Mammogram — left cranio-caudal. Patient age 43.
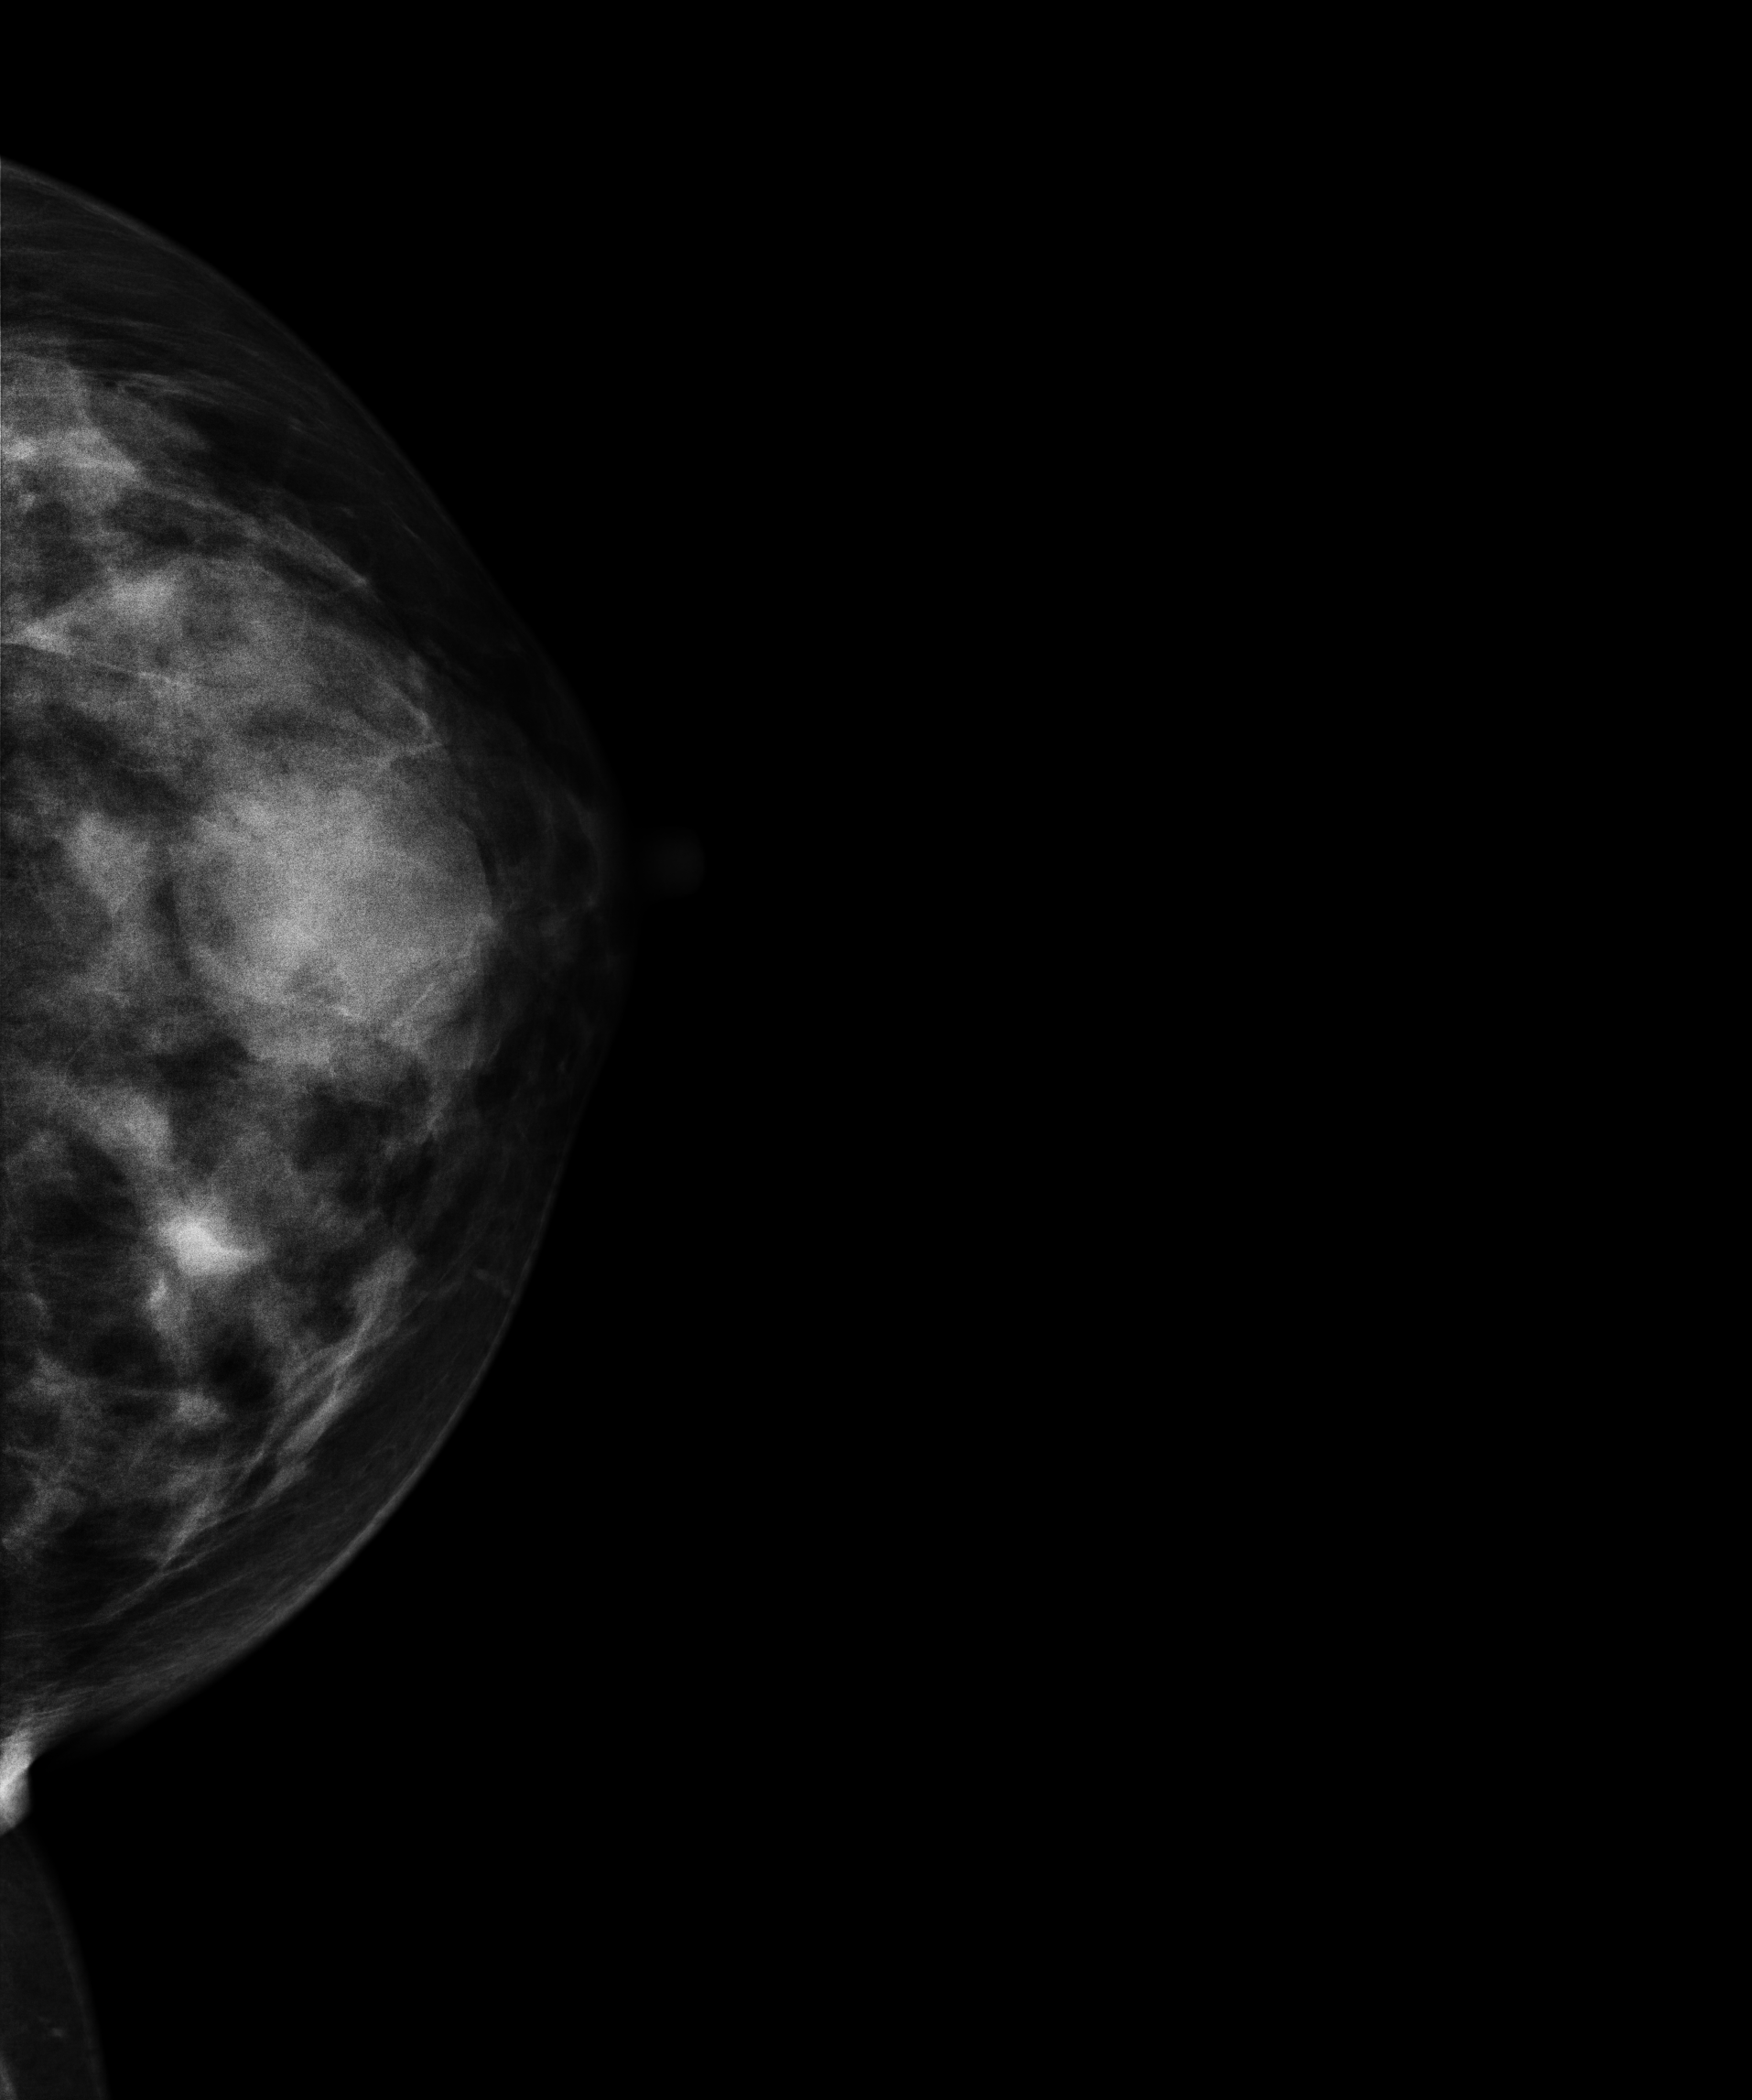
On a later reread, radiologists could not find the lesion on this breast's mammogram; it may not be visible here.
This breast has a mass, pathology-confirmed benign.